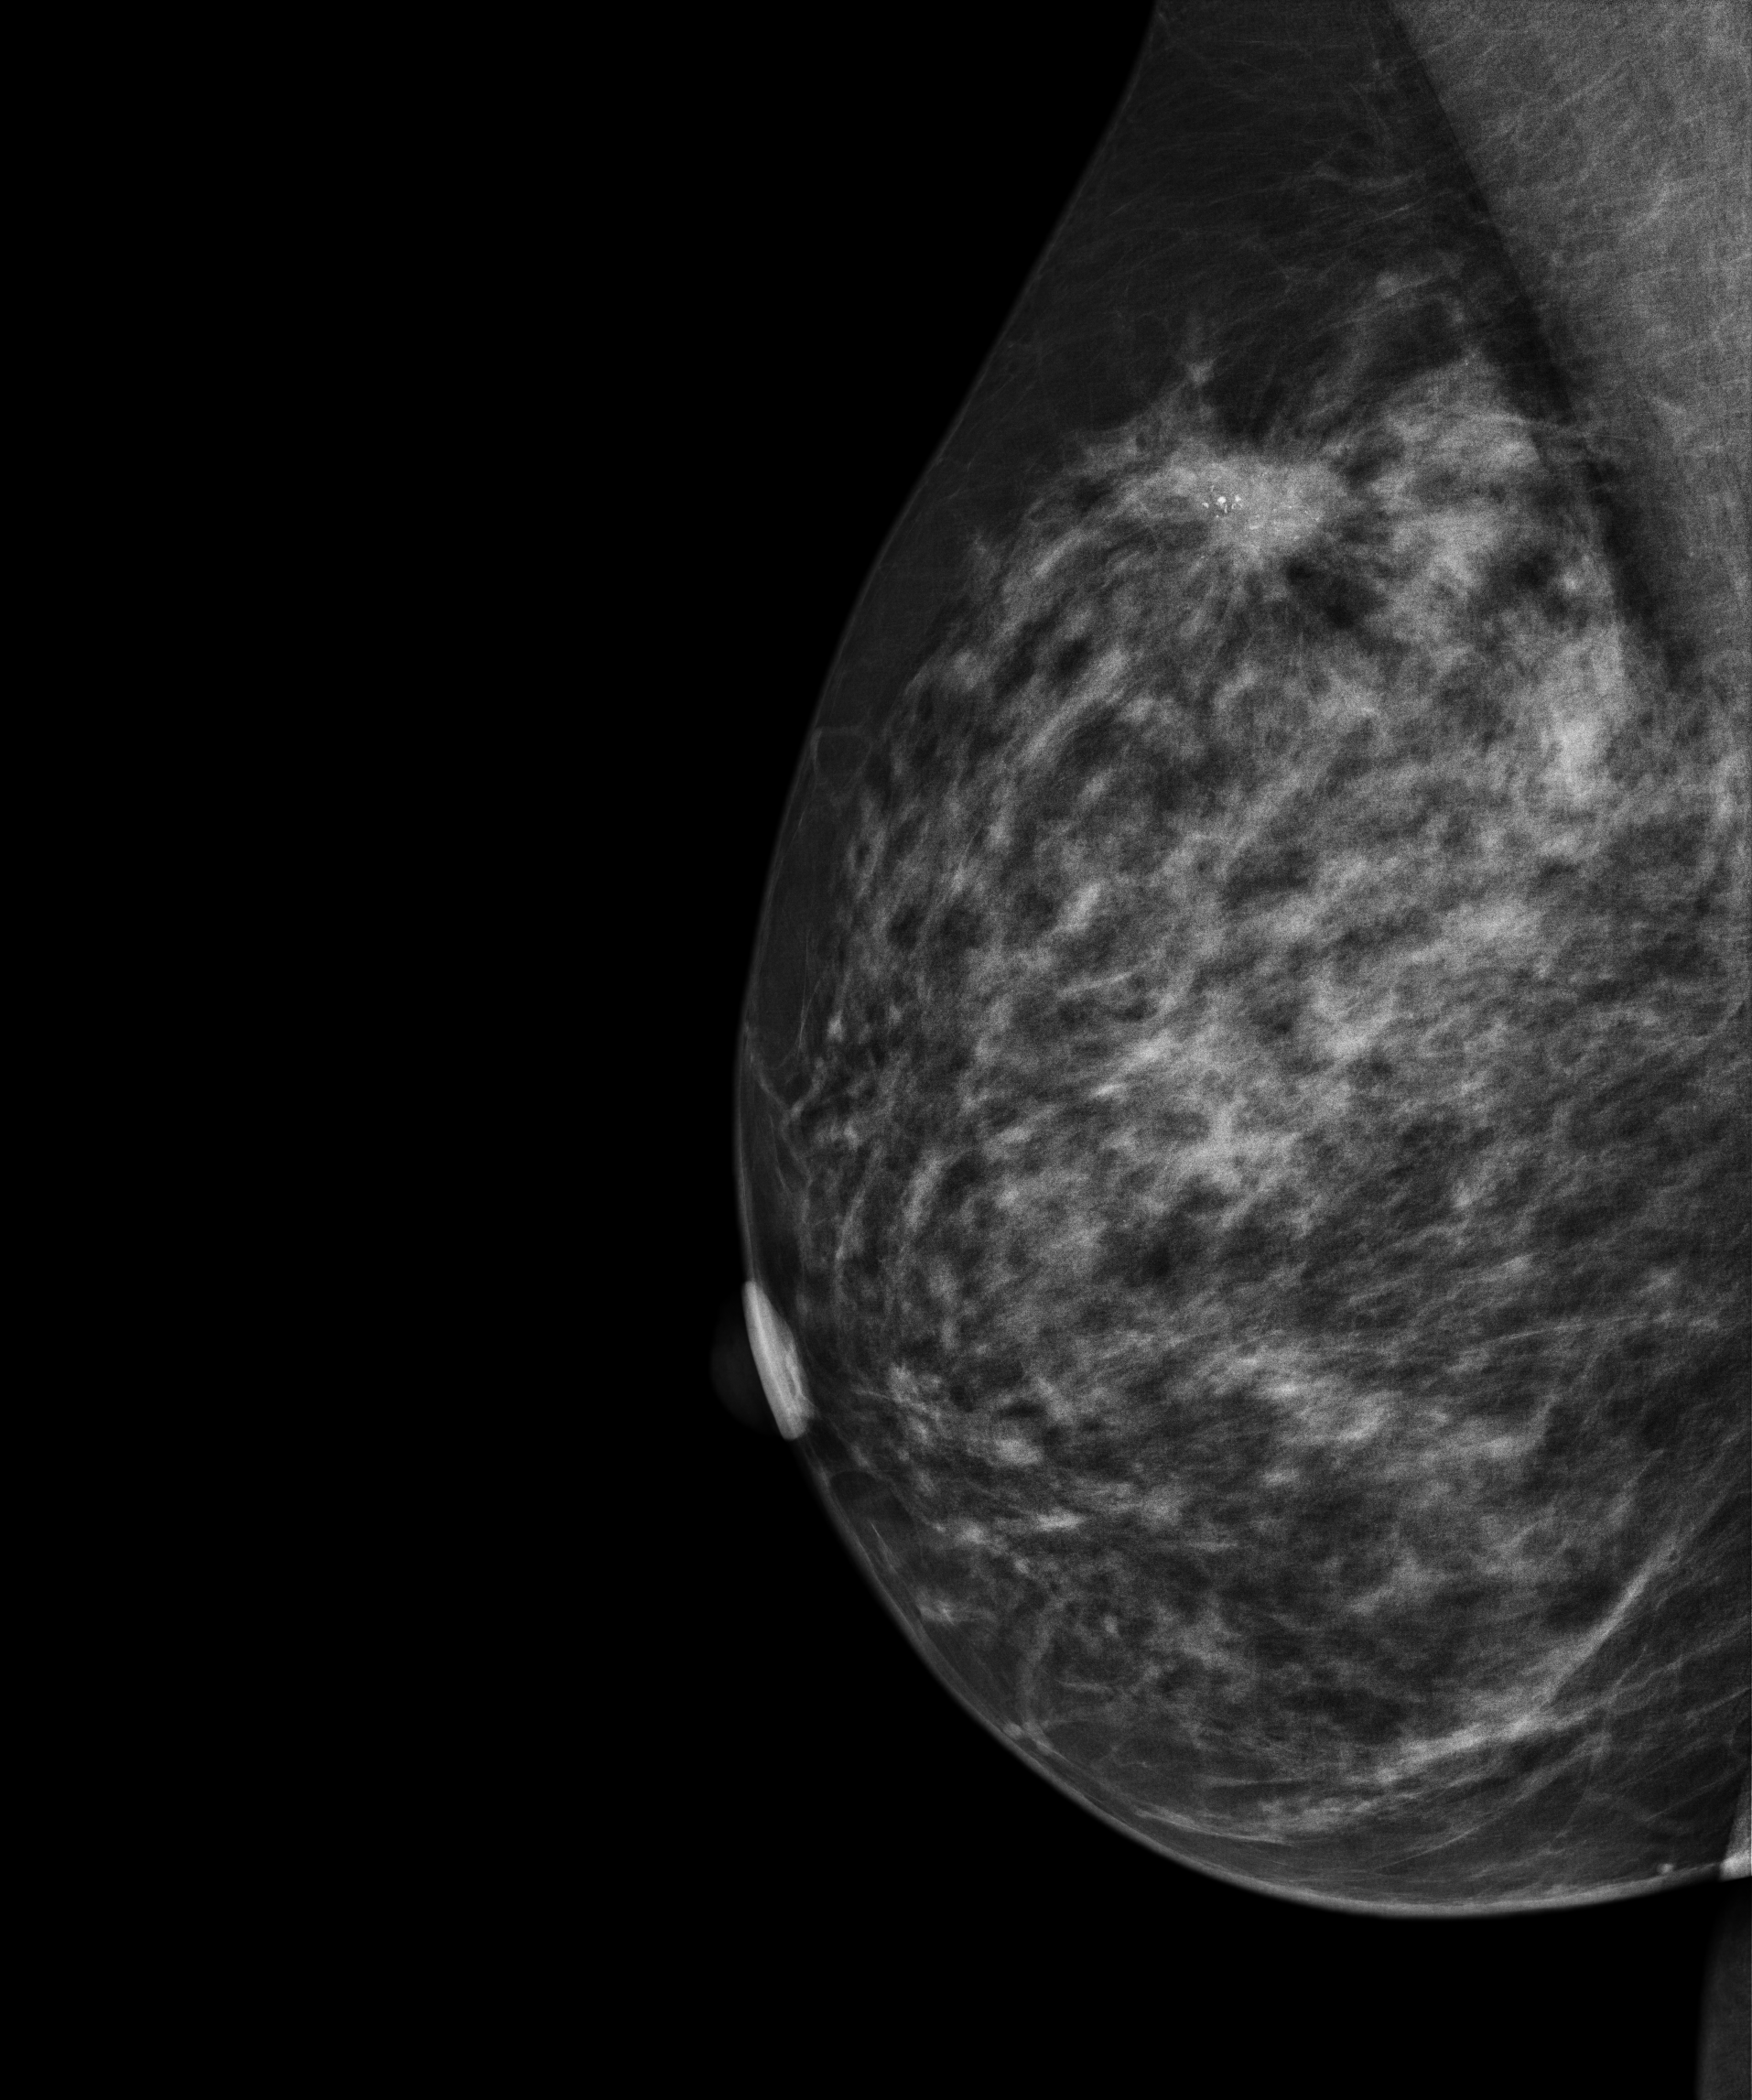
Medio-lateral oblique mammogram of the right breast. 50-year-old patient.
This breast has a mass and calcifications, pathology-confirmed malignant.